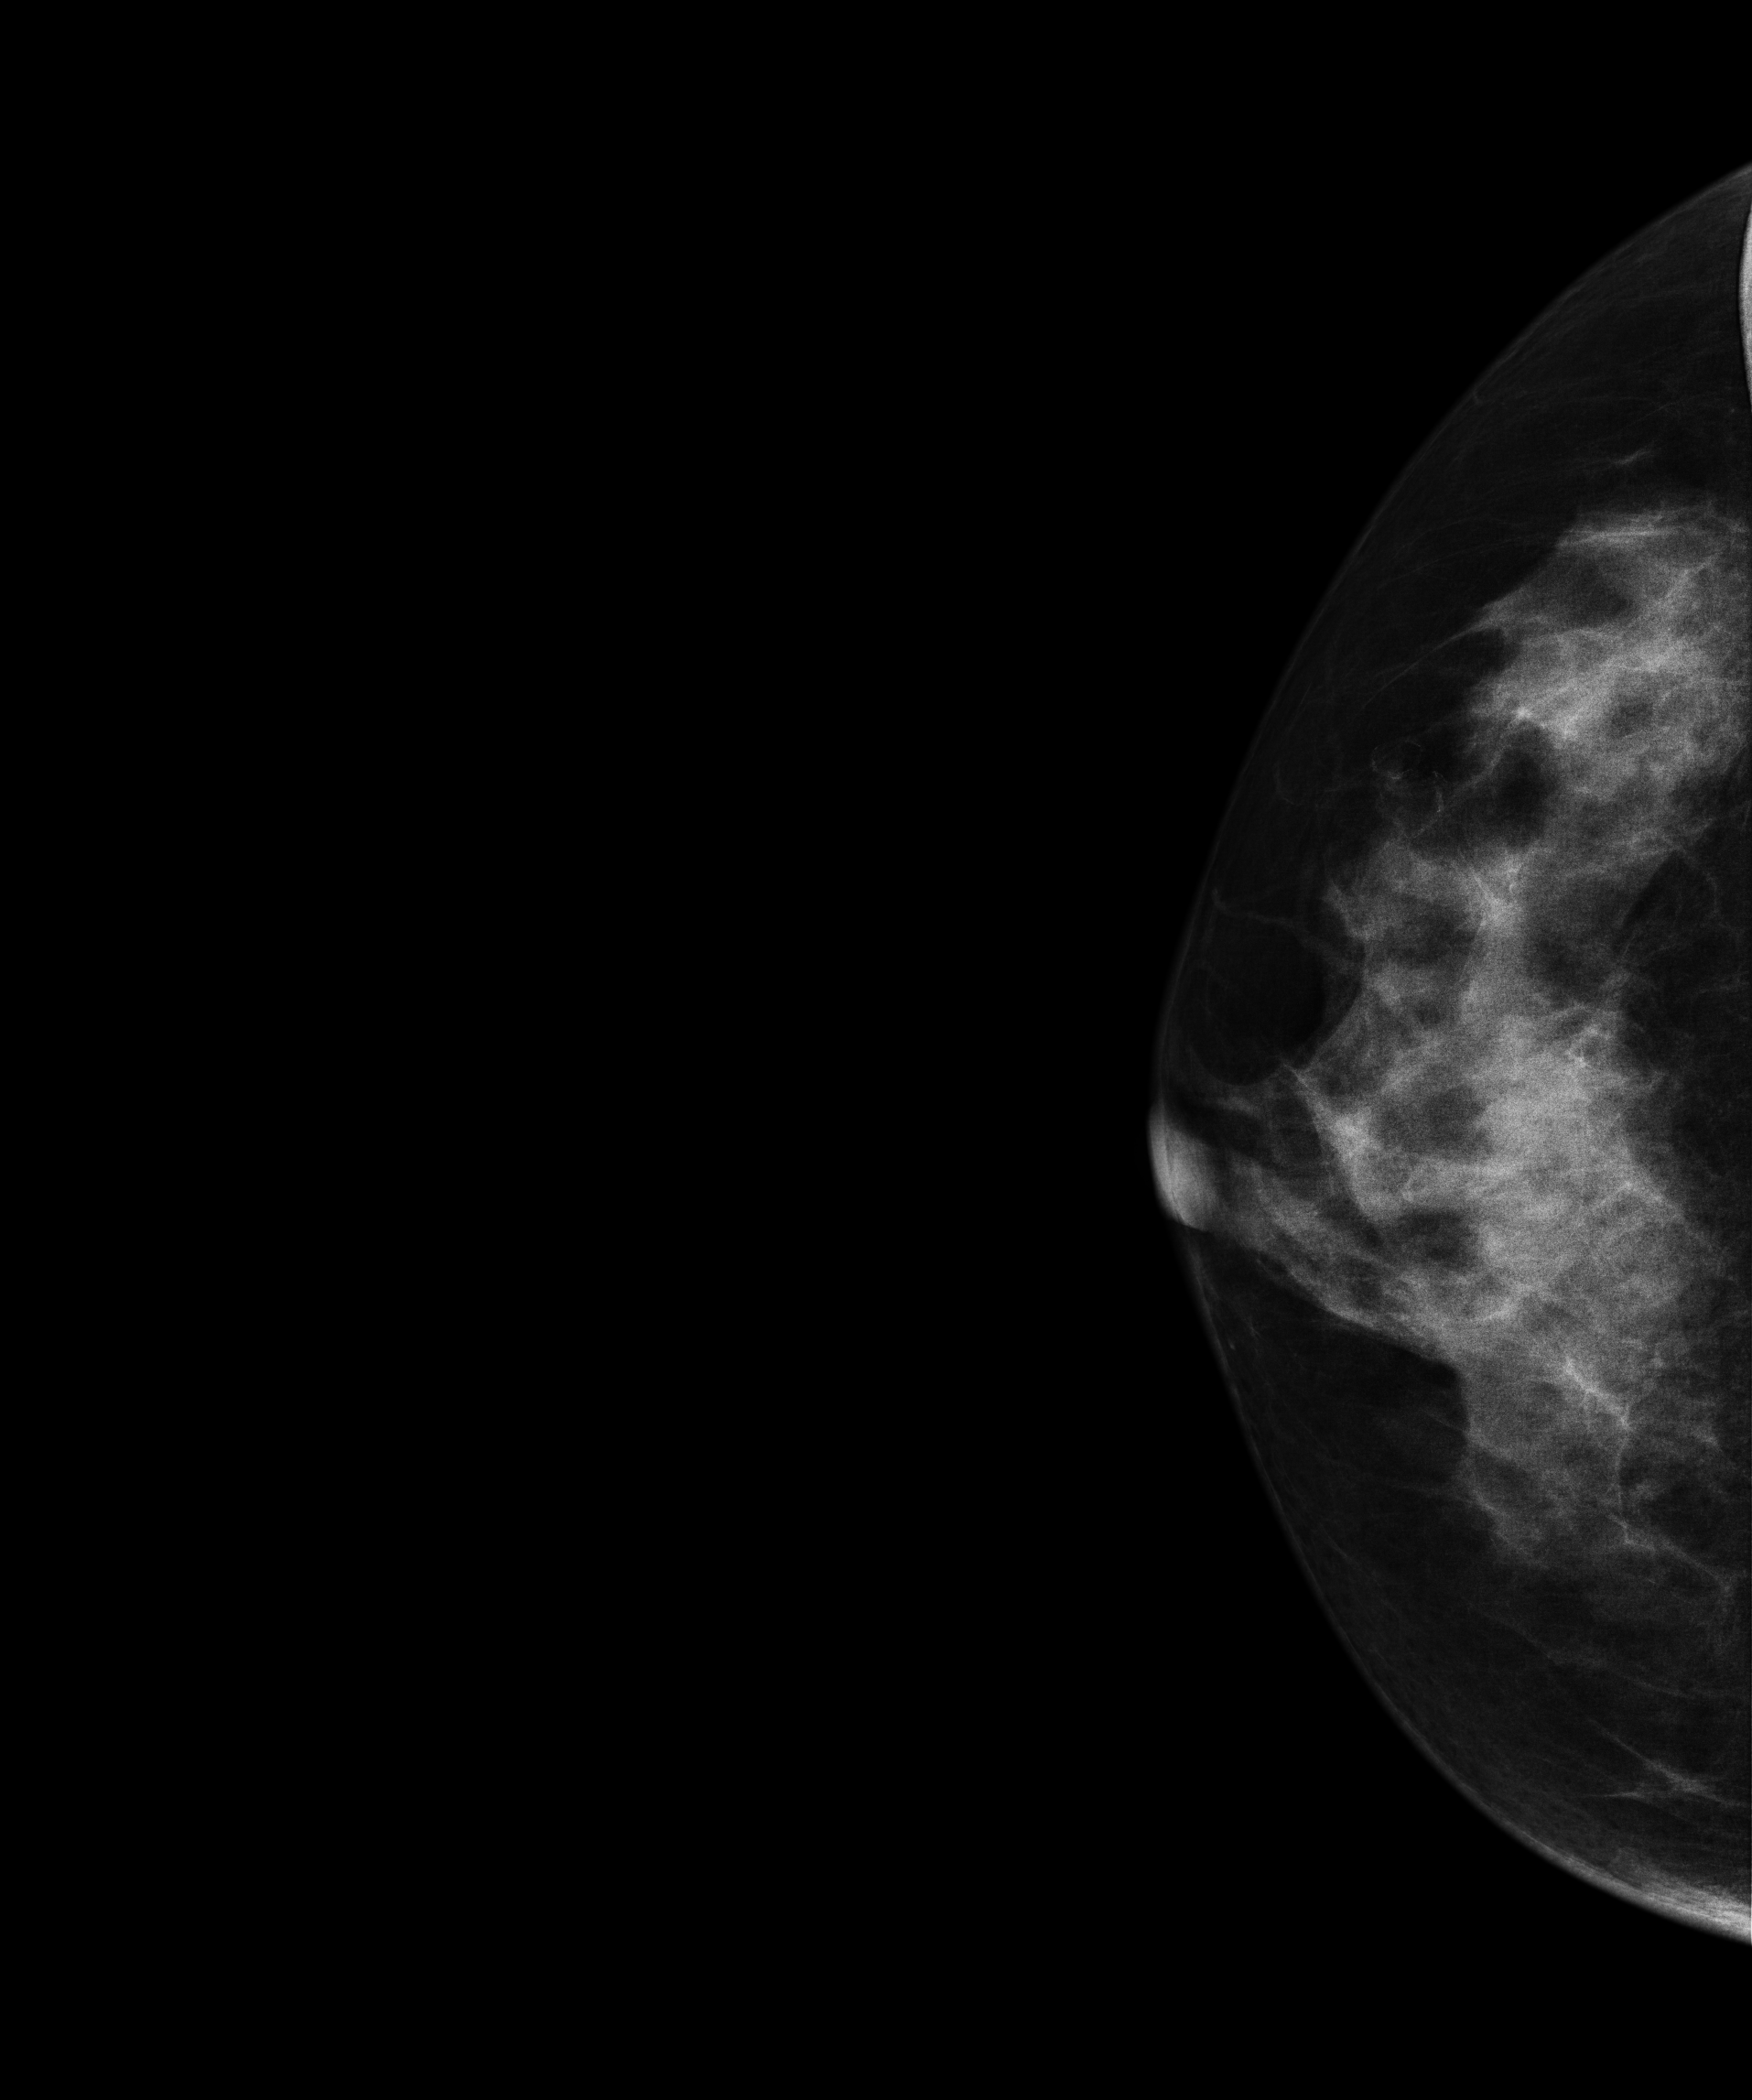
Right-breast mammogram, cranio-caudal. Patient age 60.
Contralateral breast — no documented abnormality on this side.